Cranio-caudal mammogram of the right breast. 53-year-old patient.
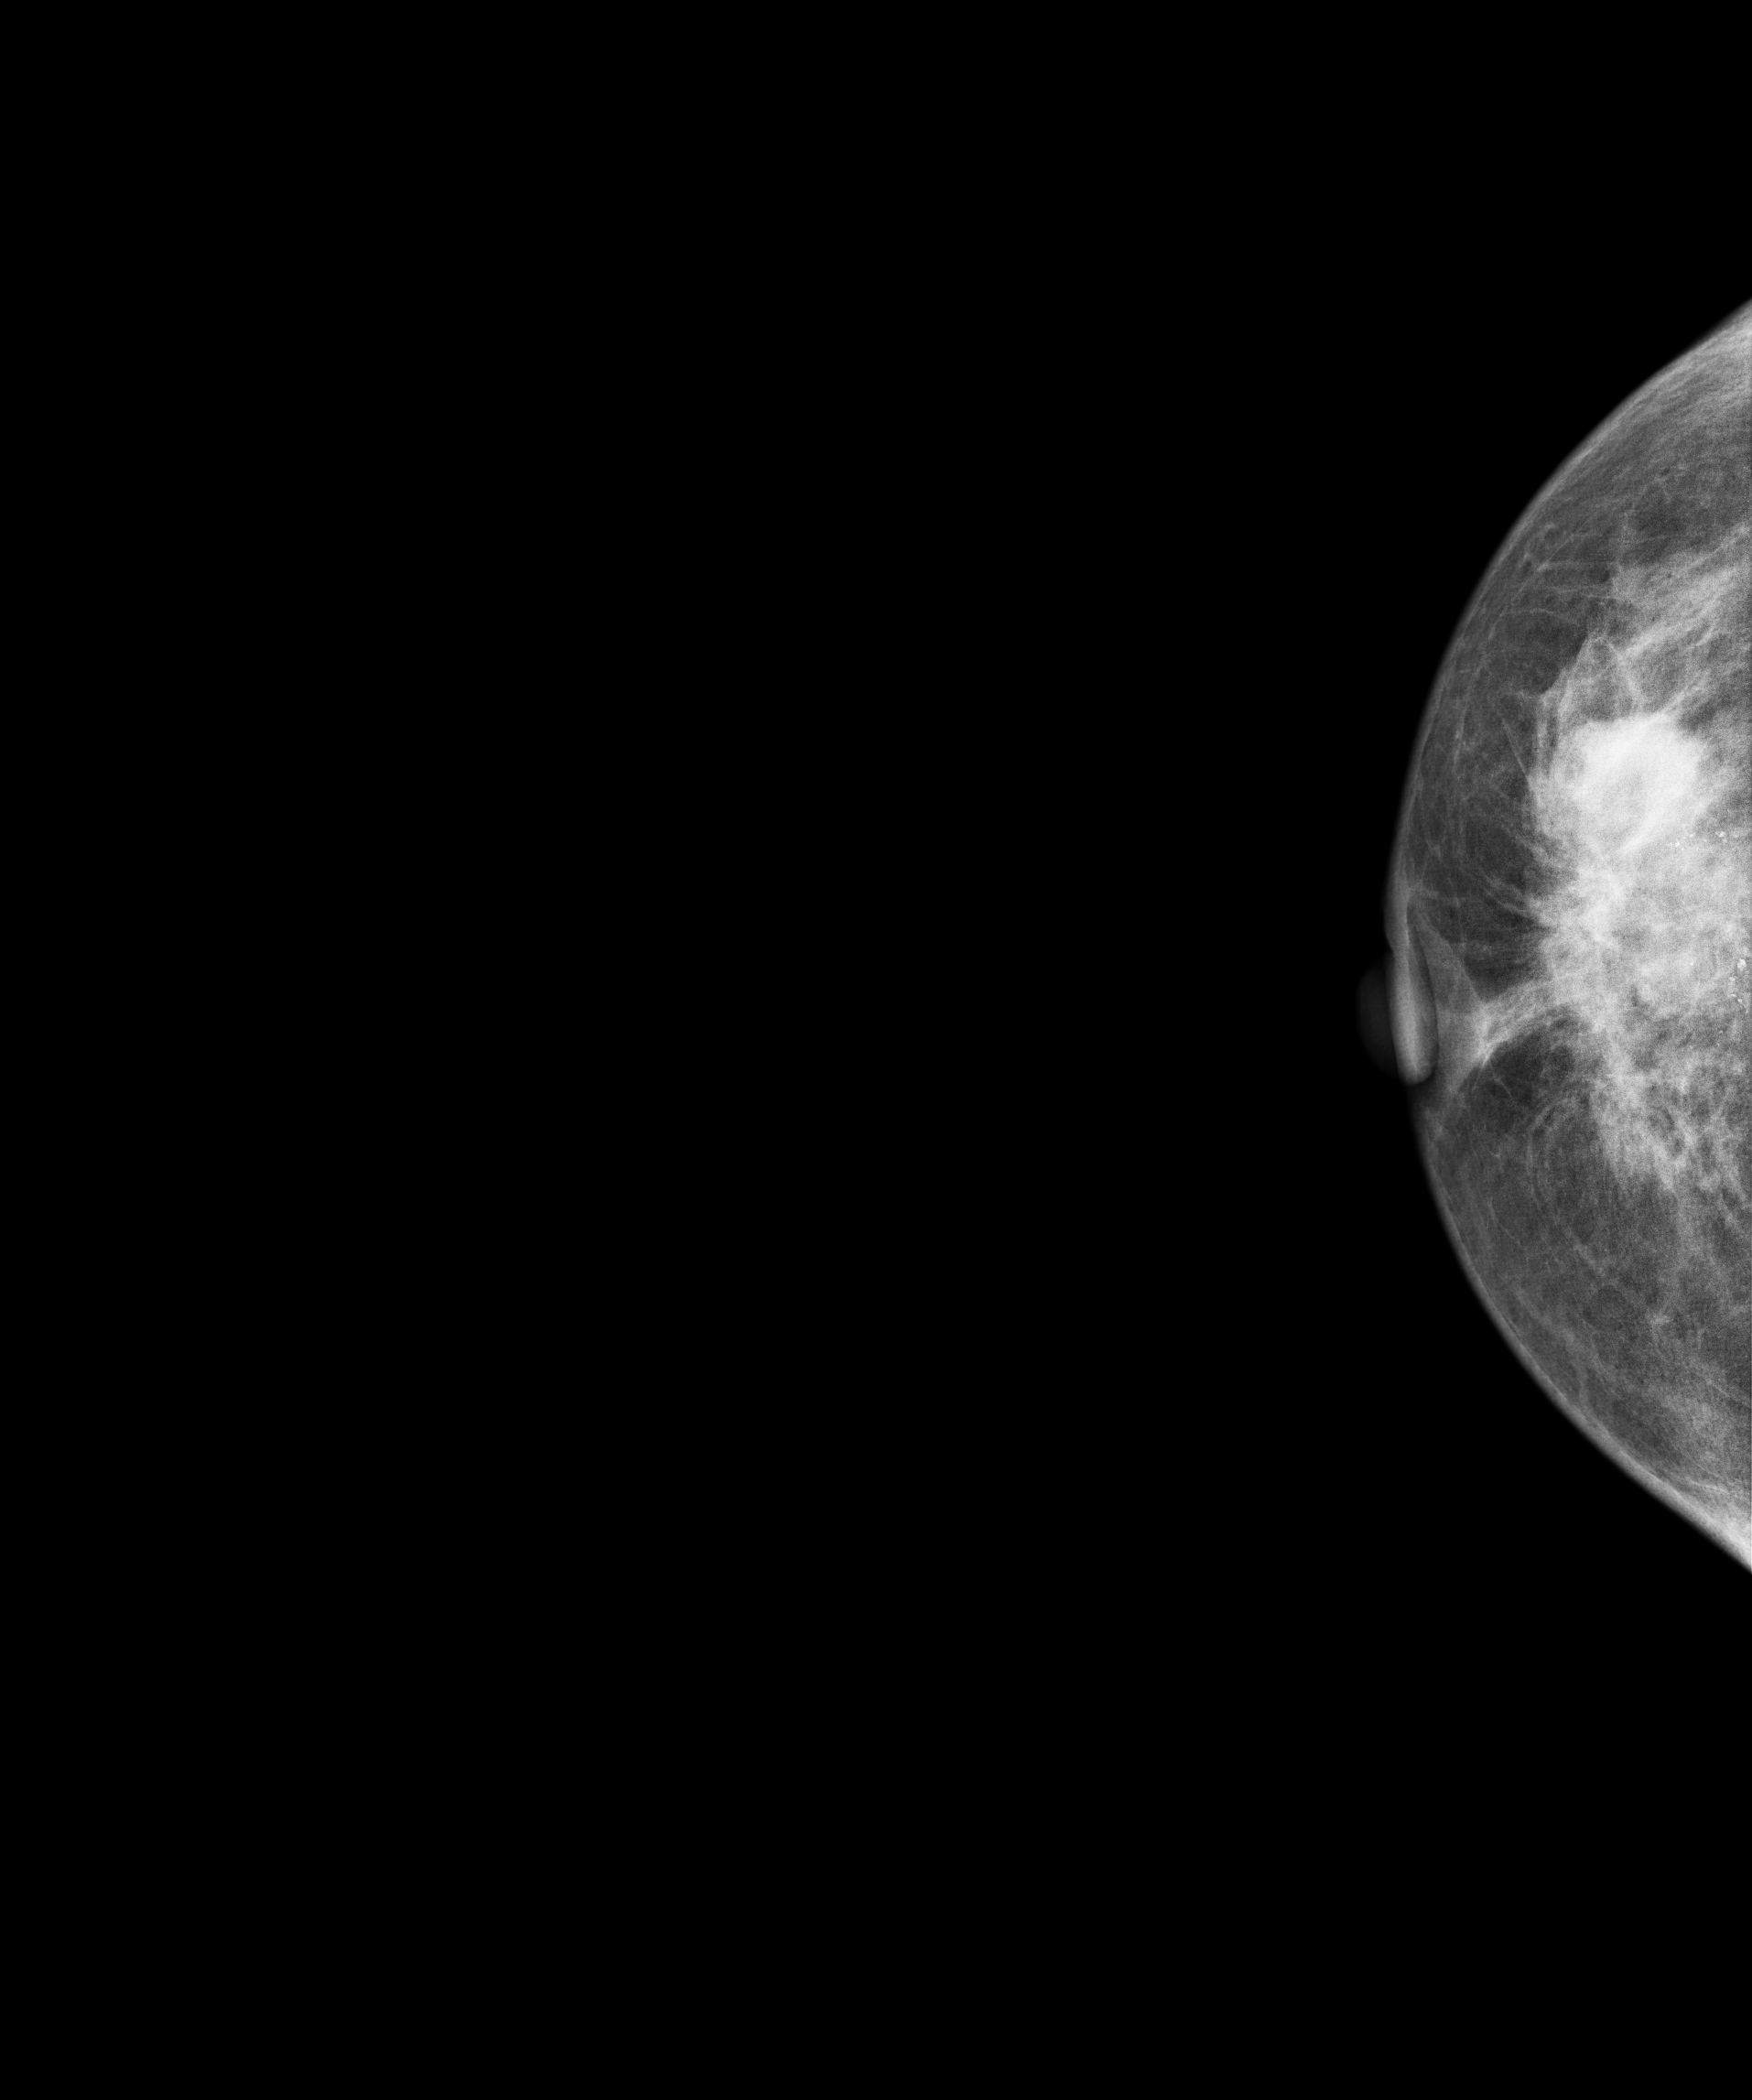
This breast has a mass and calcifications, biopsy-confirmed malignant. Molecular subtype: triple-negative.